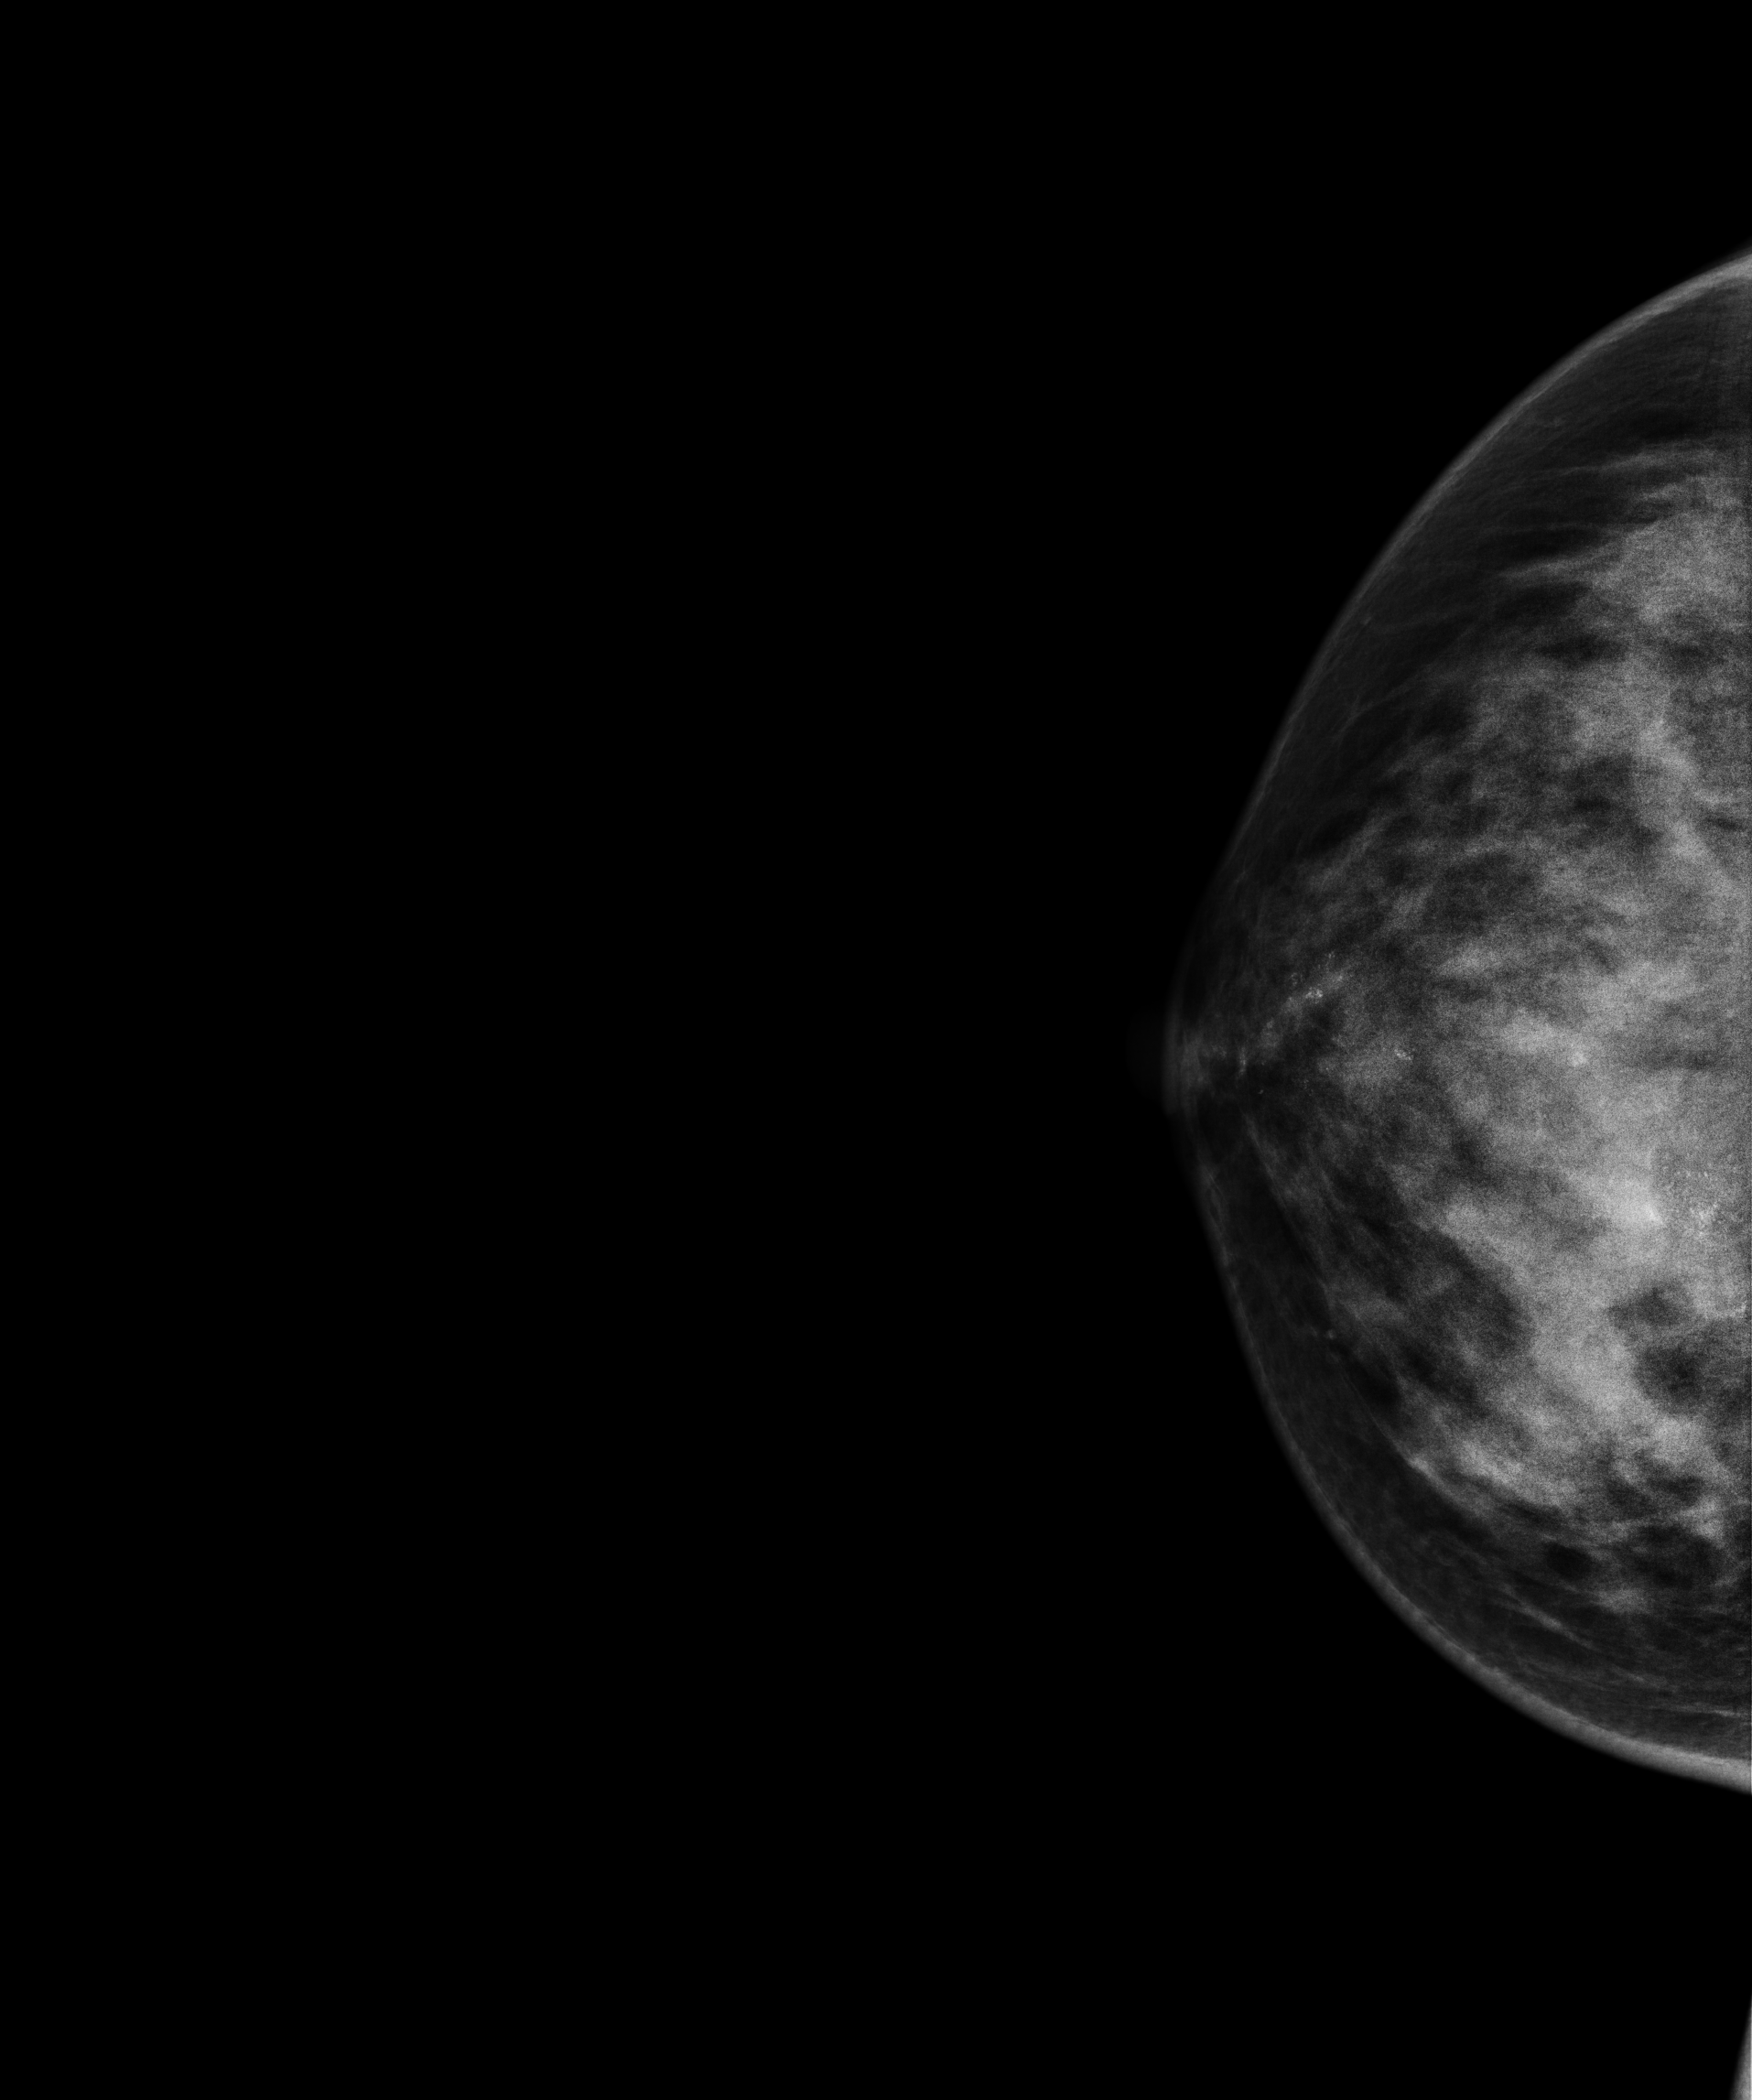
Mammogram — right cranio-caudal. 33 y/o patient.
This breast has calcifications, pathology-confirmed malignant. Molecular subtype: HER2-enriched.